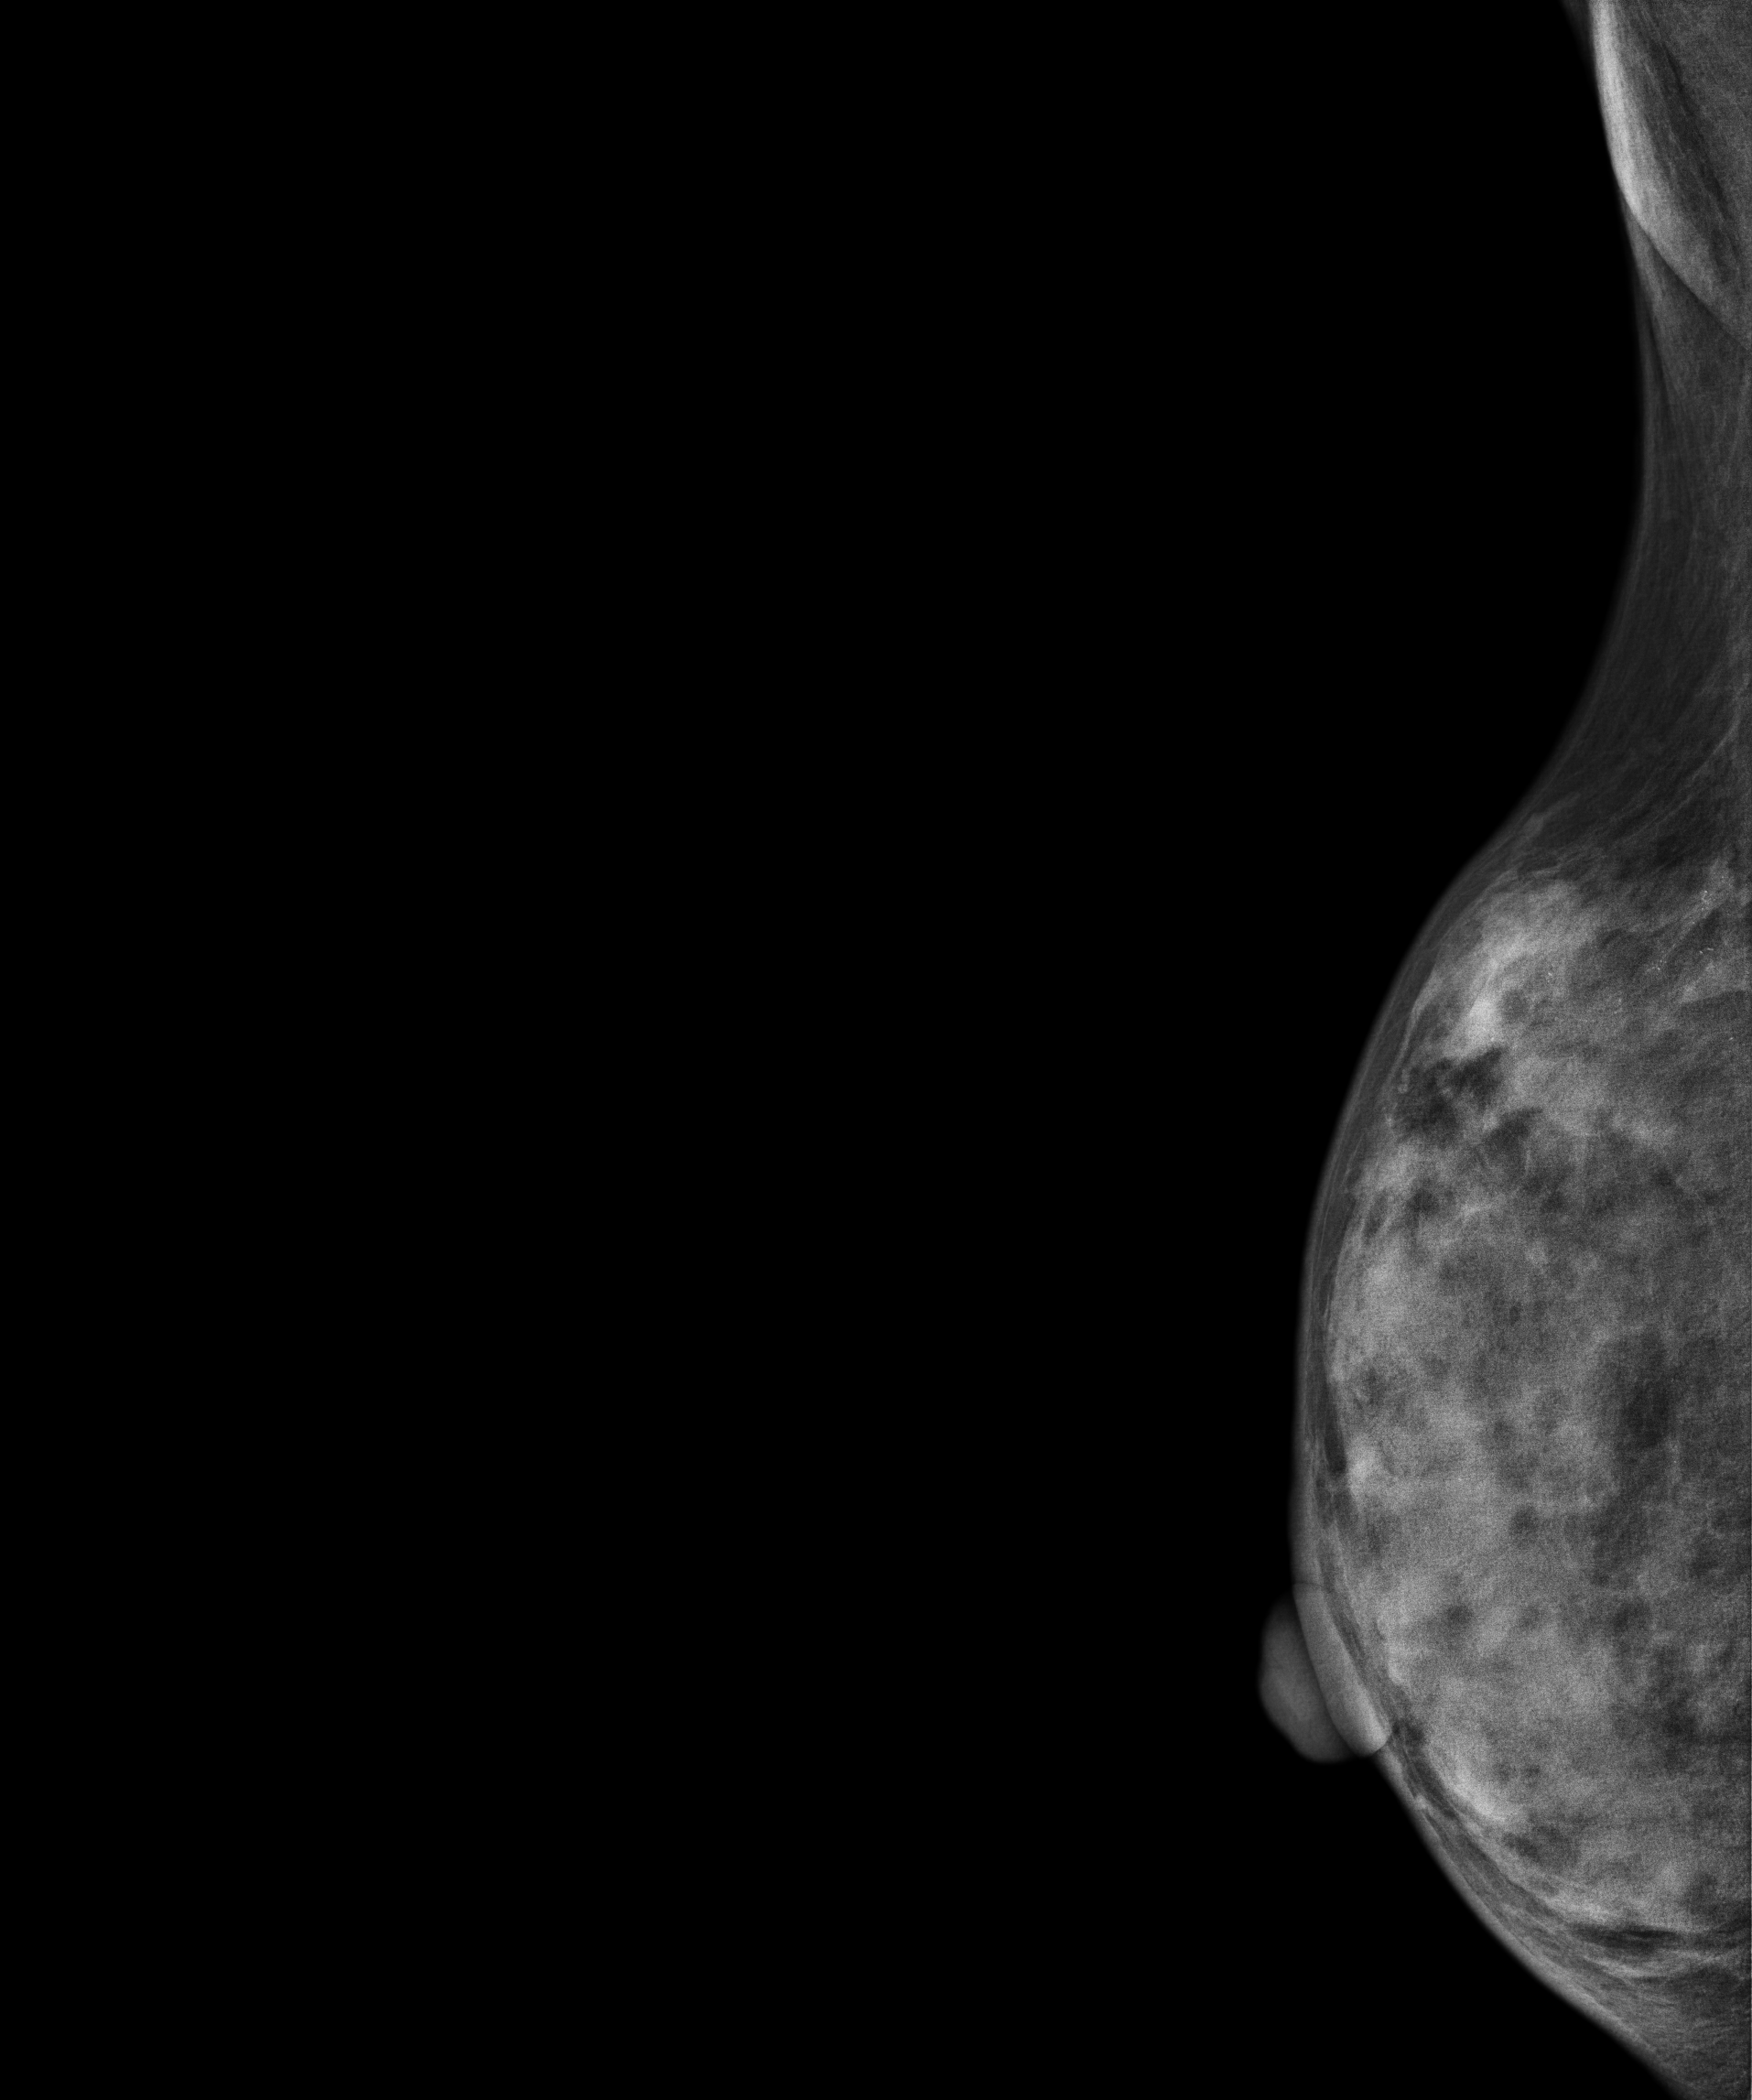
Right-breast mammogram, medio-lateral oblique. 31 y/o patient.
This breast has calcifications, biopsy-proven malignant. Molecular subtype: luminal A.